Cranio-caudal mammogram of the left breast. Patient age 65.
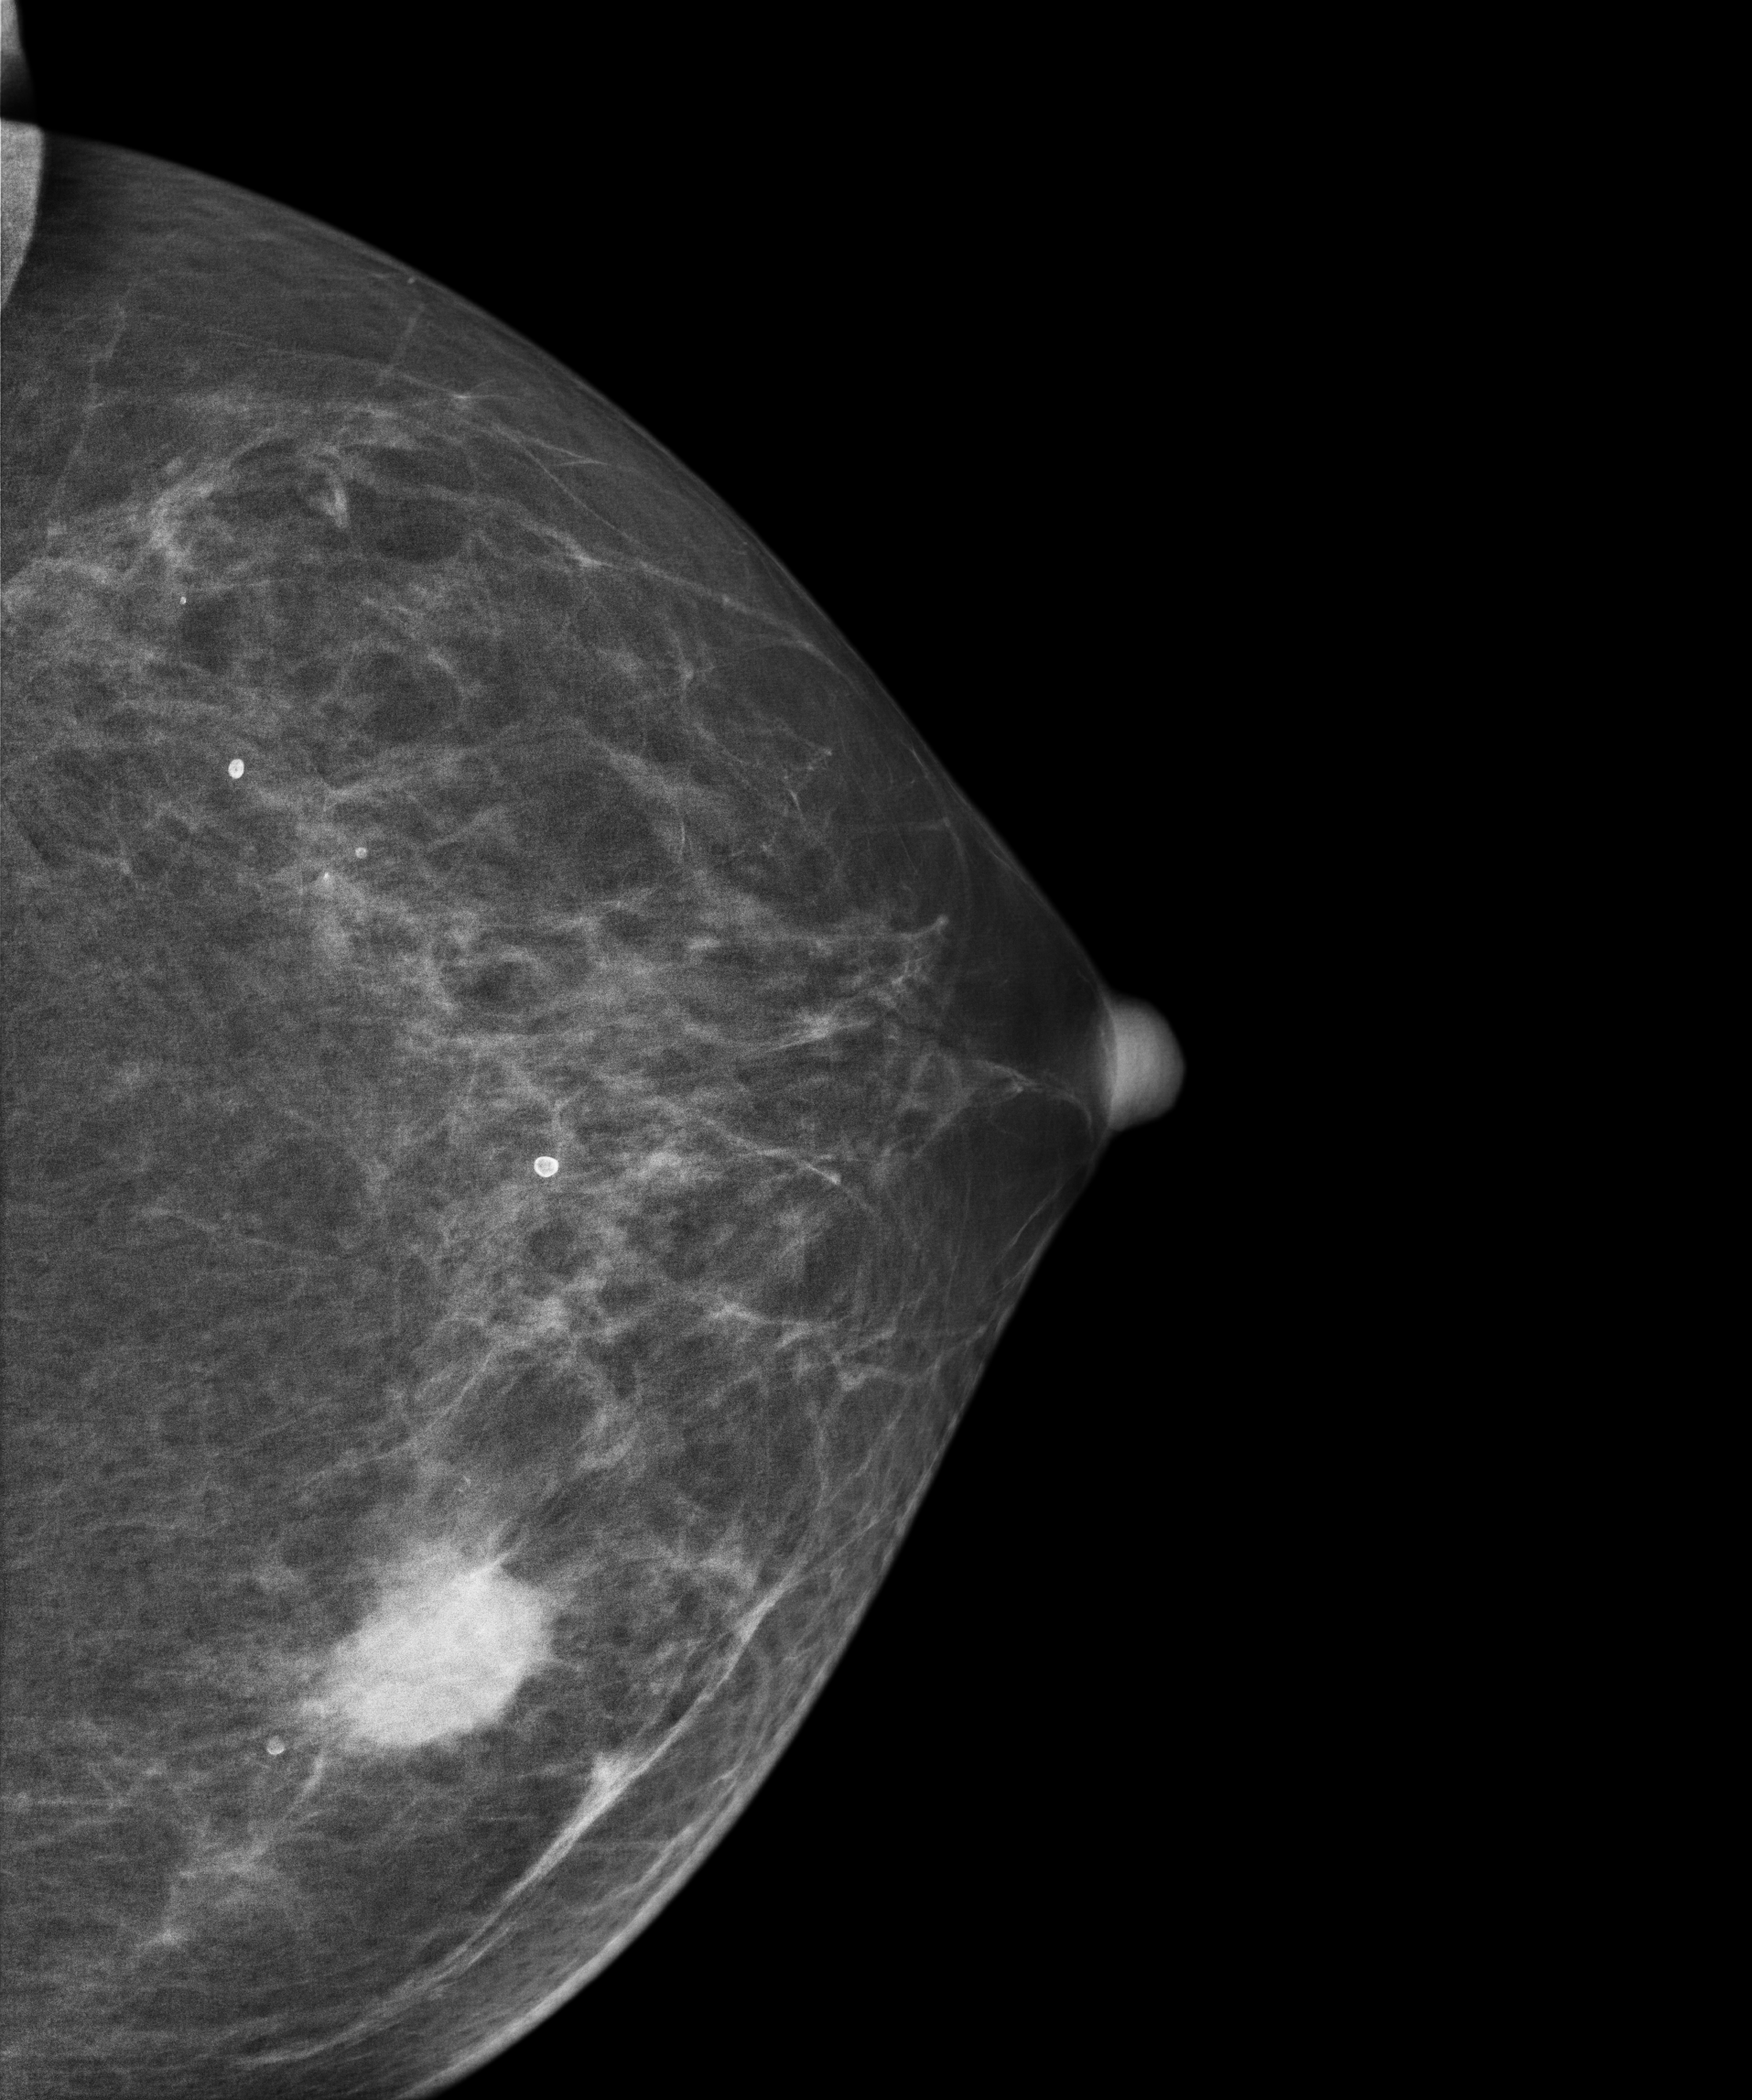
This breast has a mass, biopsy-proven malignant.